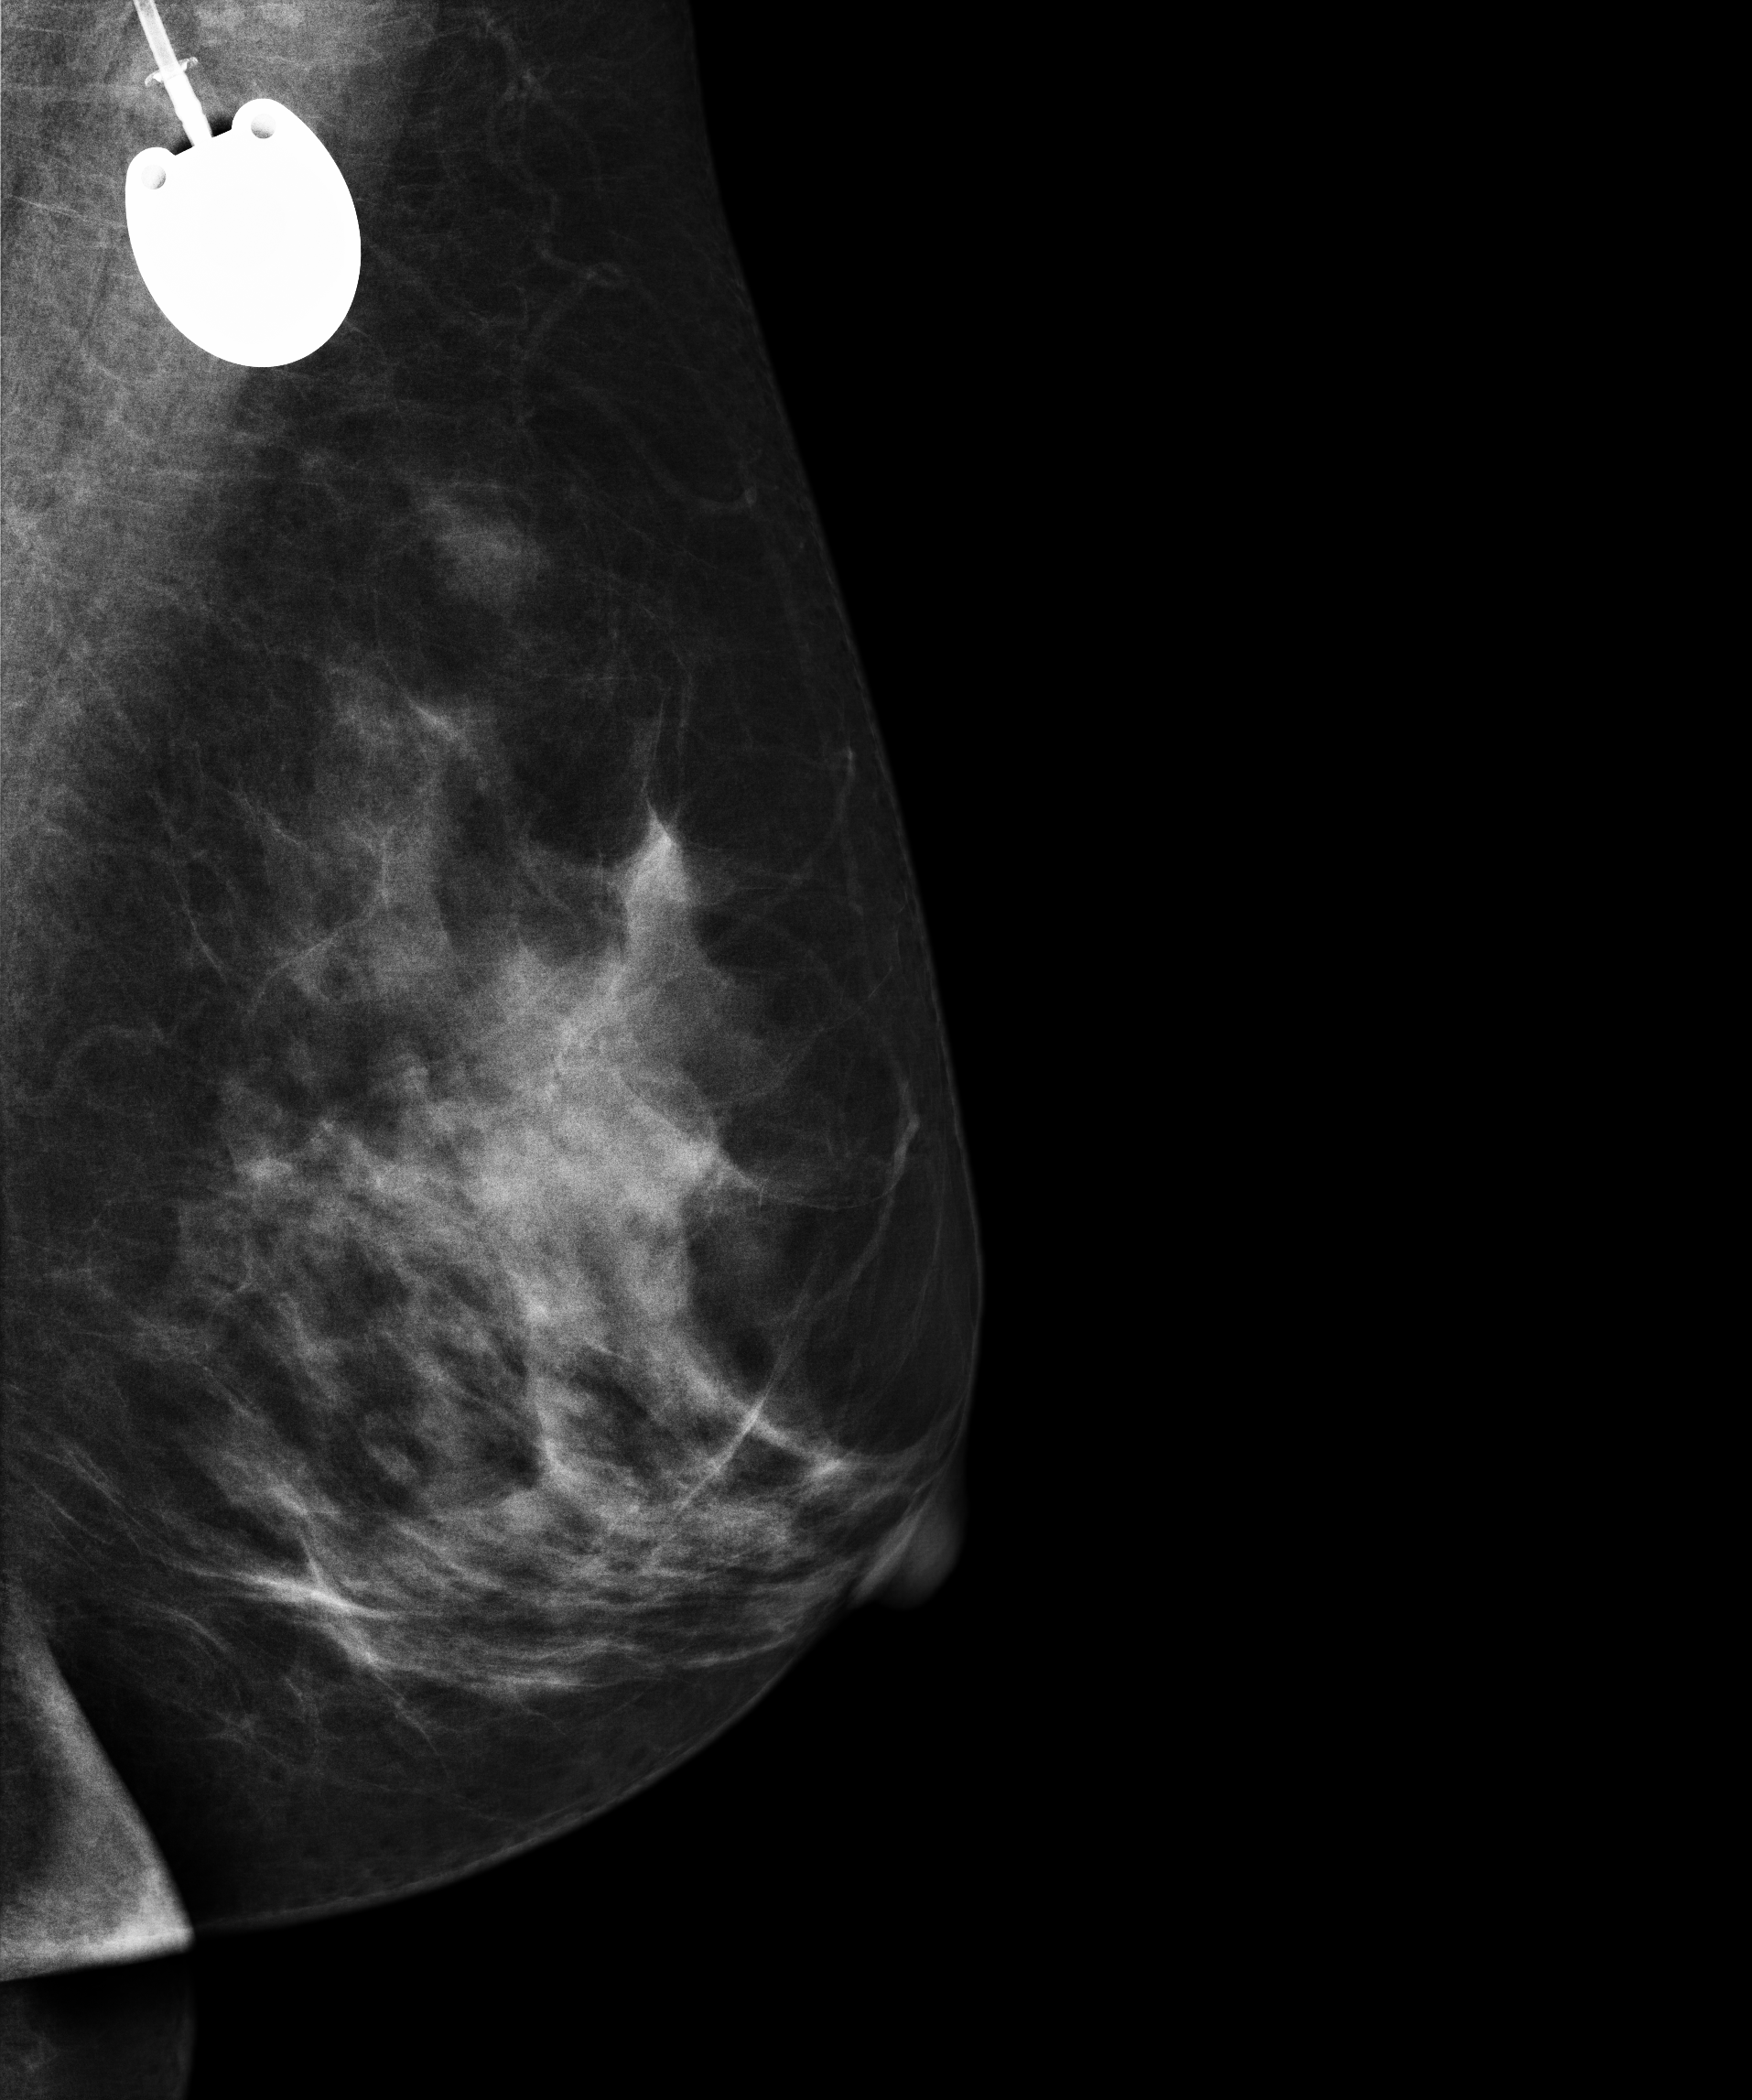
Medio-lateral oblique mammogram of the left breast. Patient age 49.
Contralateral breast — no documented abnormality on this side.